Mammogram, right breast, CC view. Patient age 57.
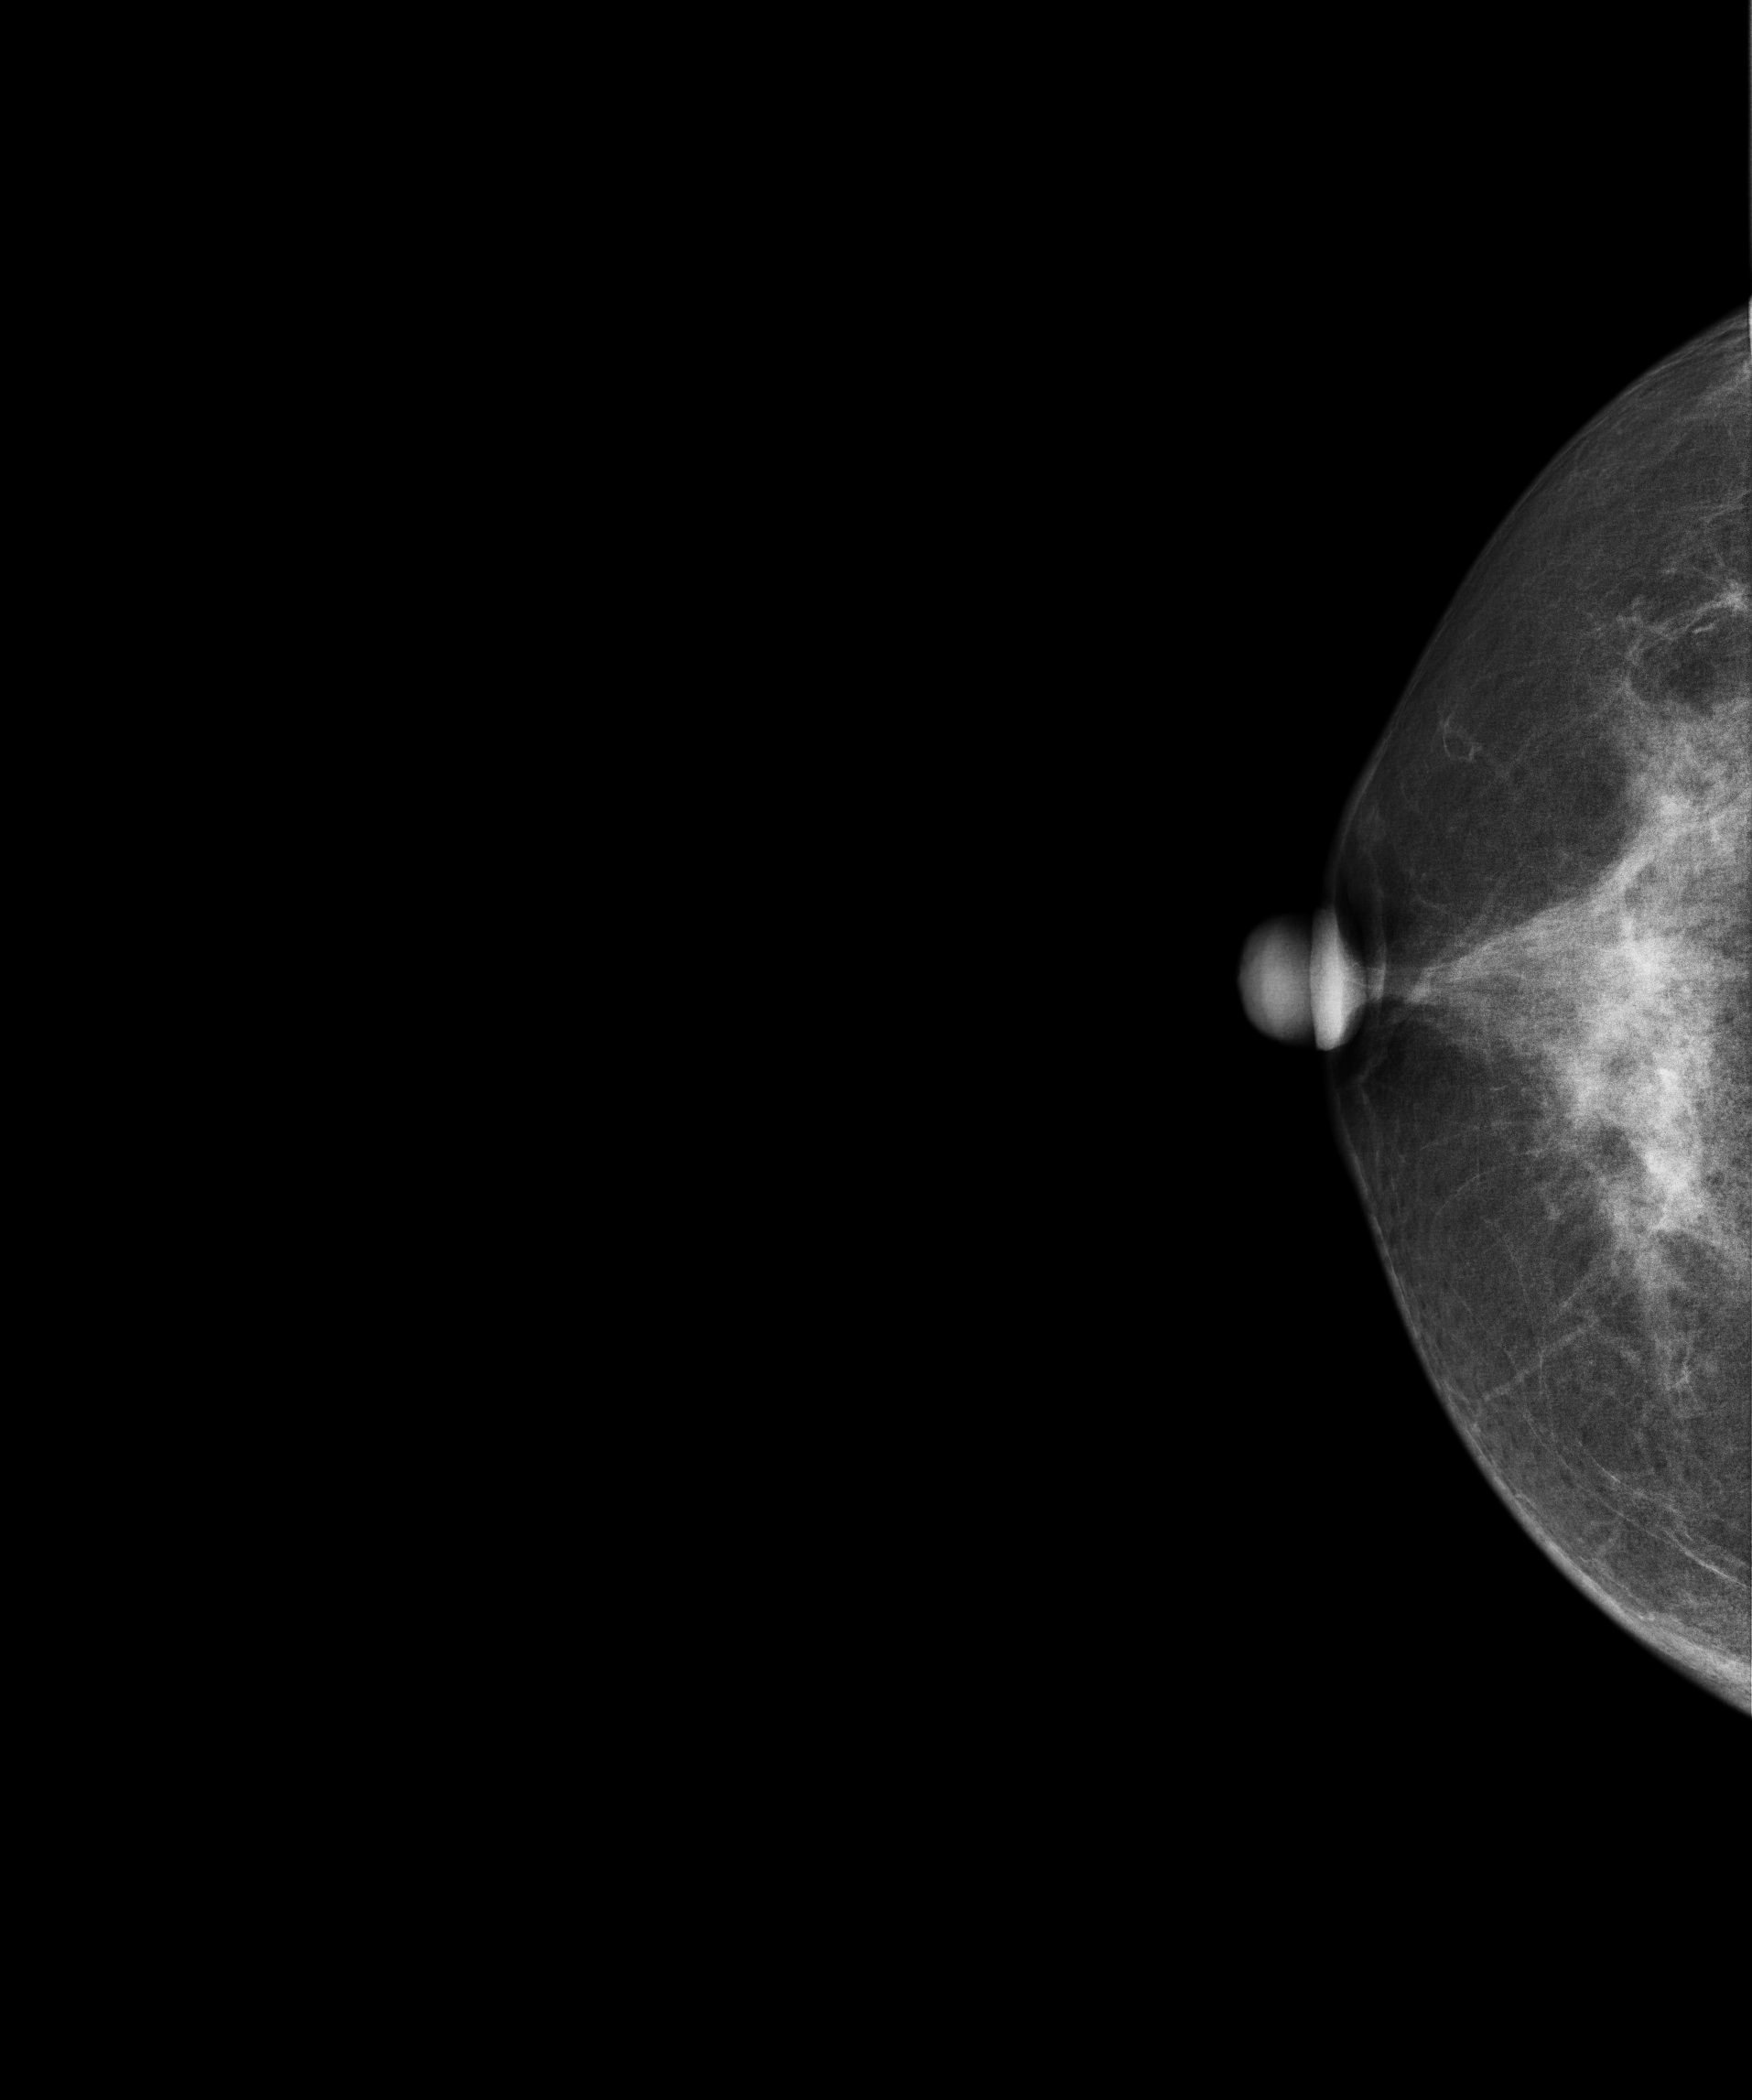
Contralateral breast — no documented abnormality on this side.